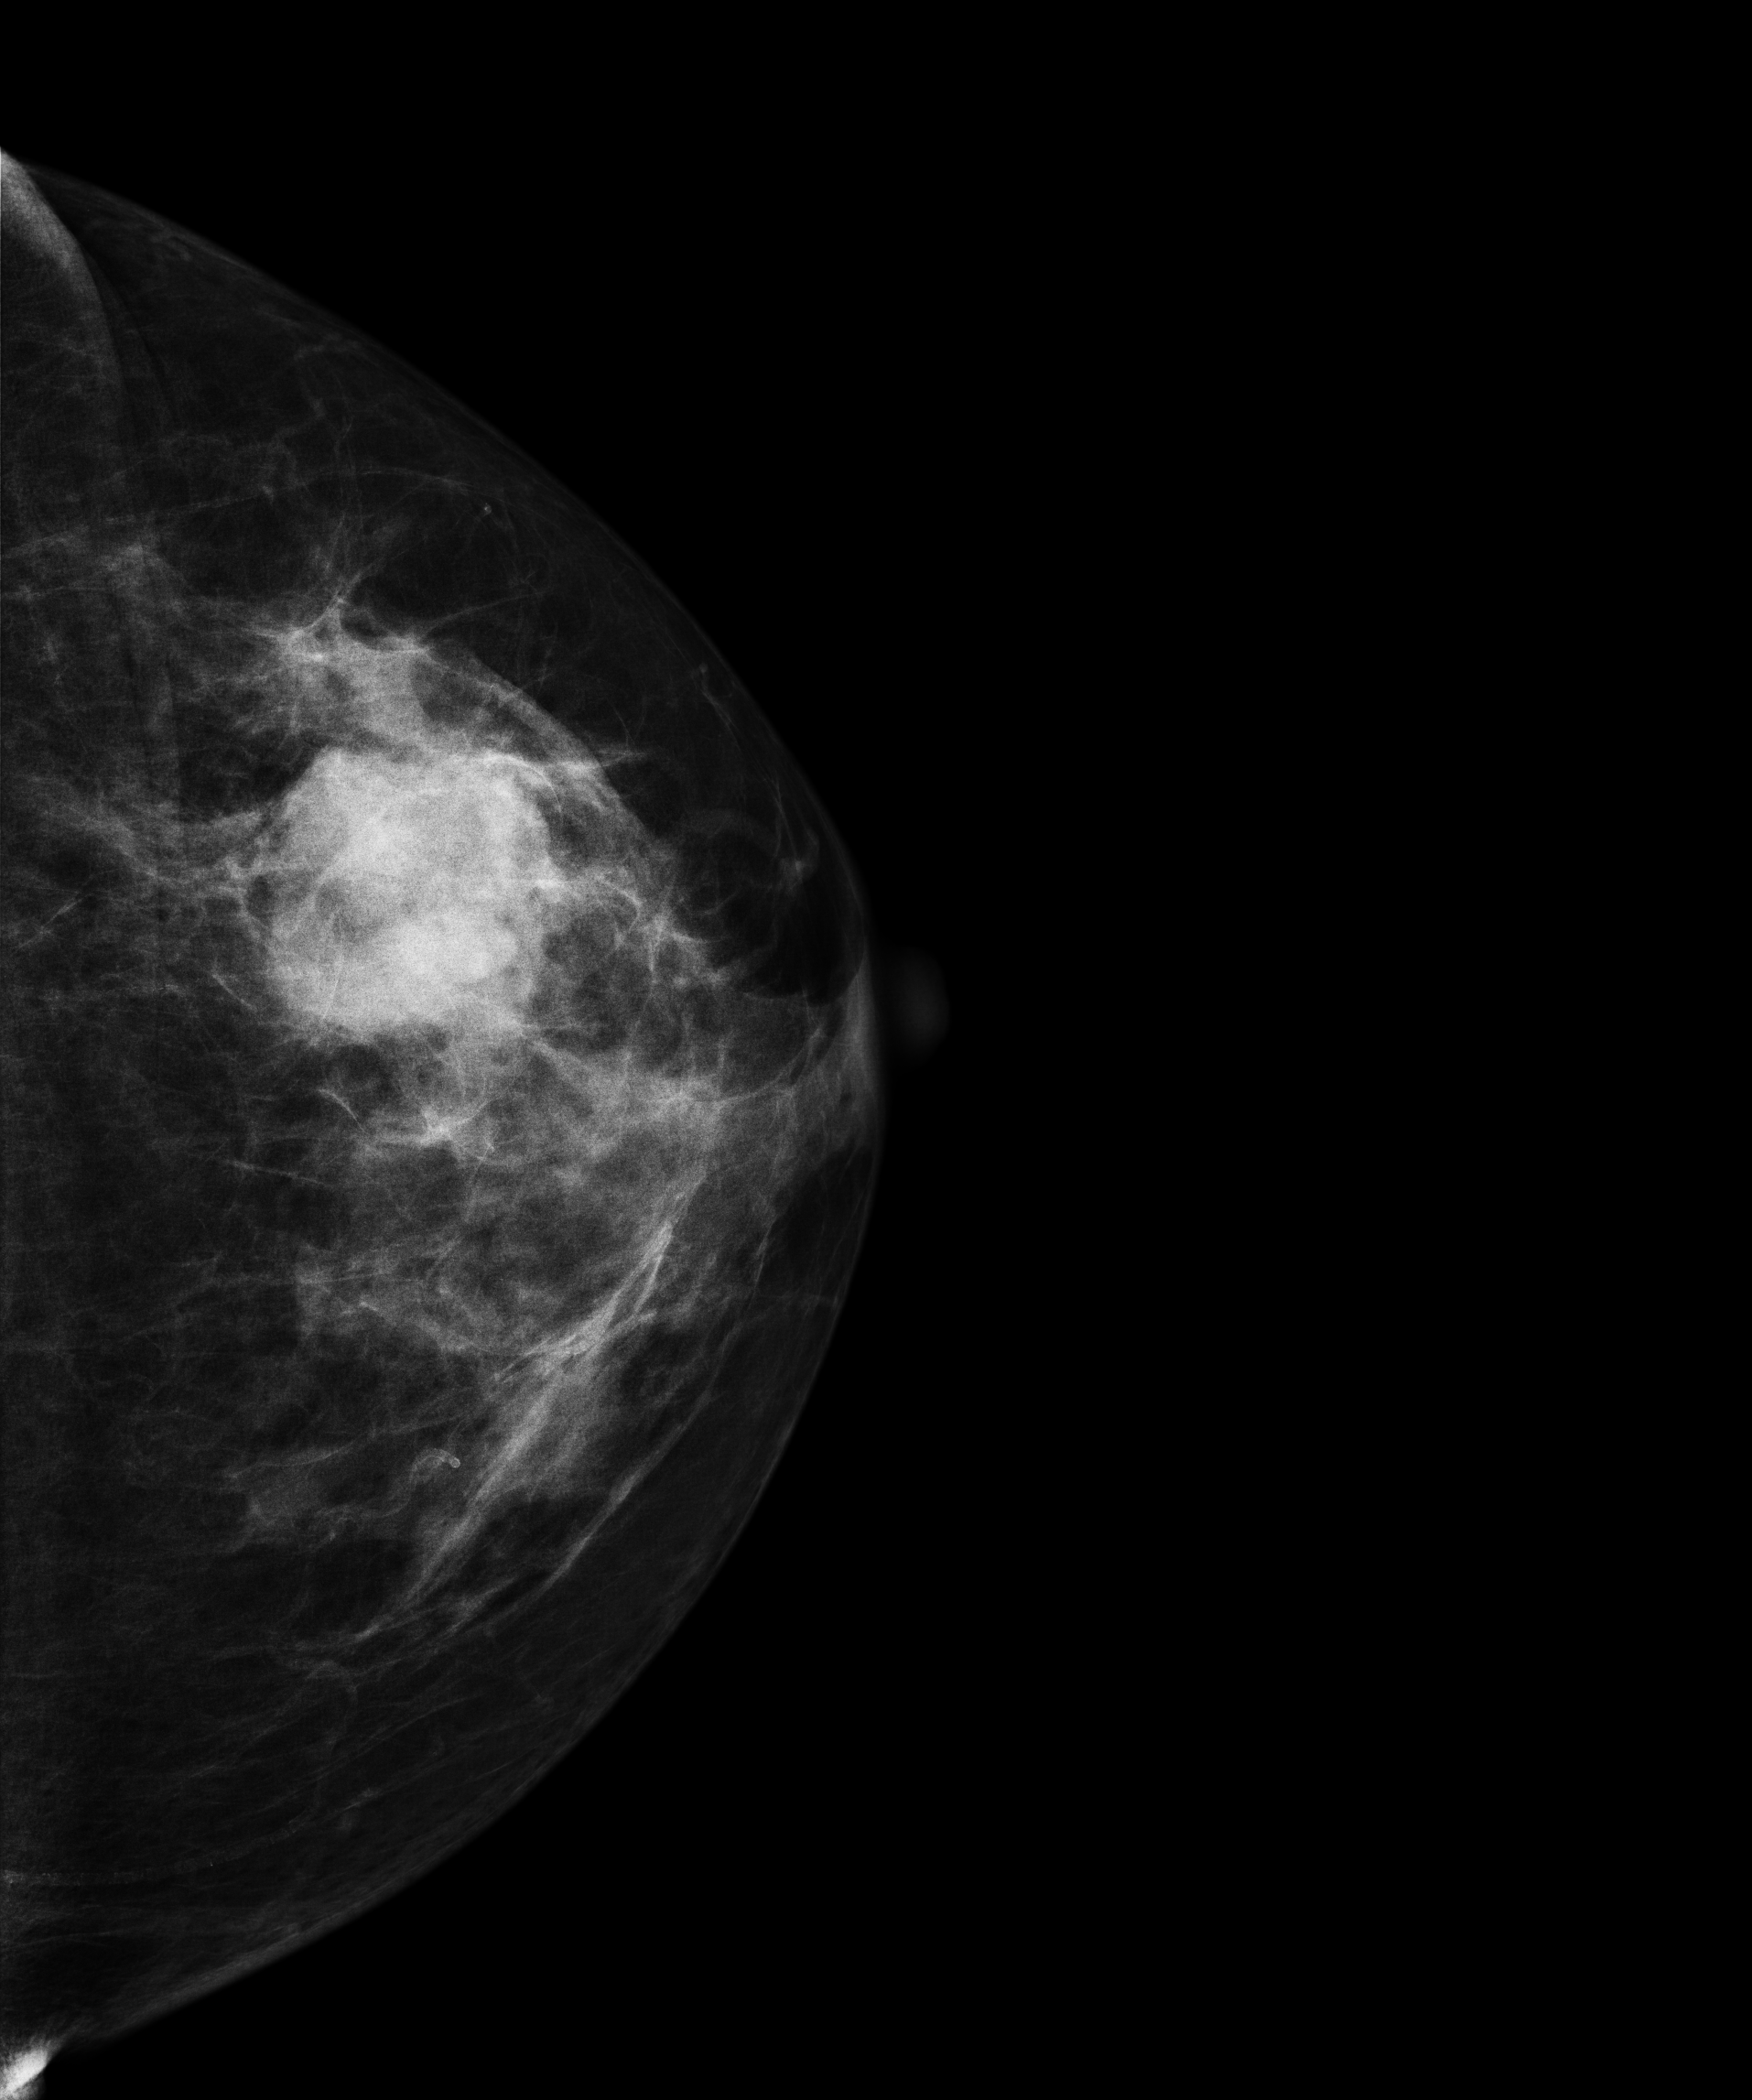
Cranio-caudal mammogram of the left breast. 58-year-old patient.
This breast has a mass, pathology-confirmed malignant.